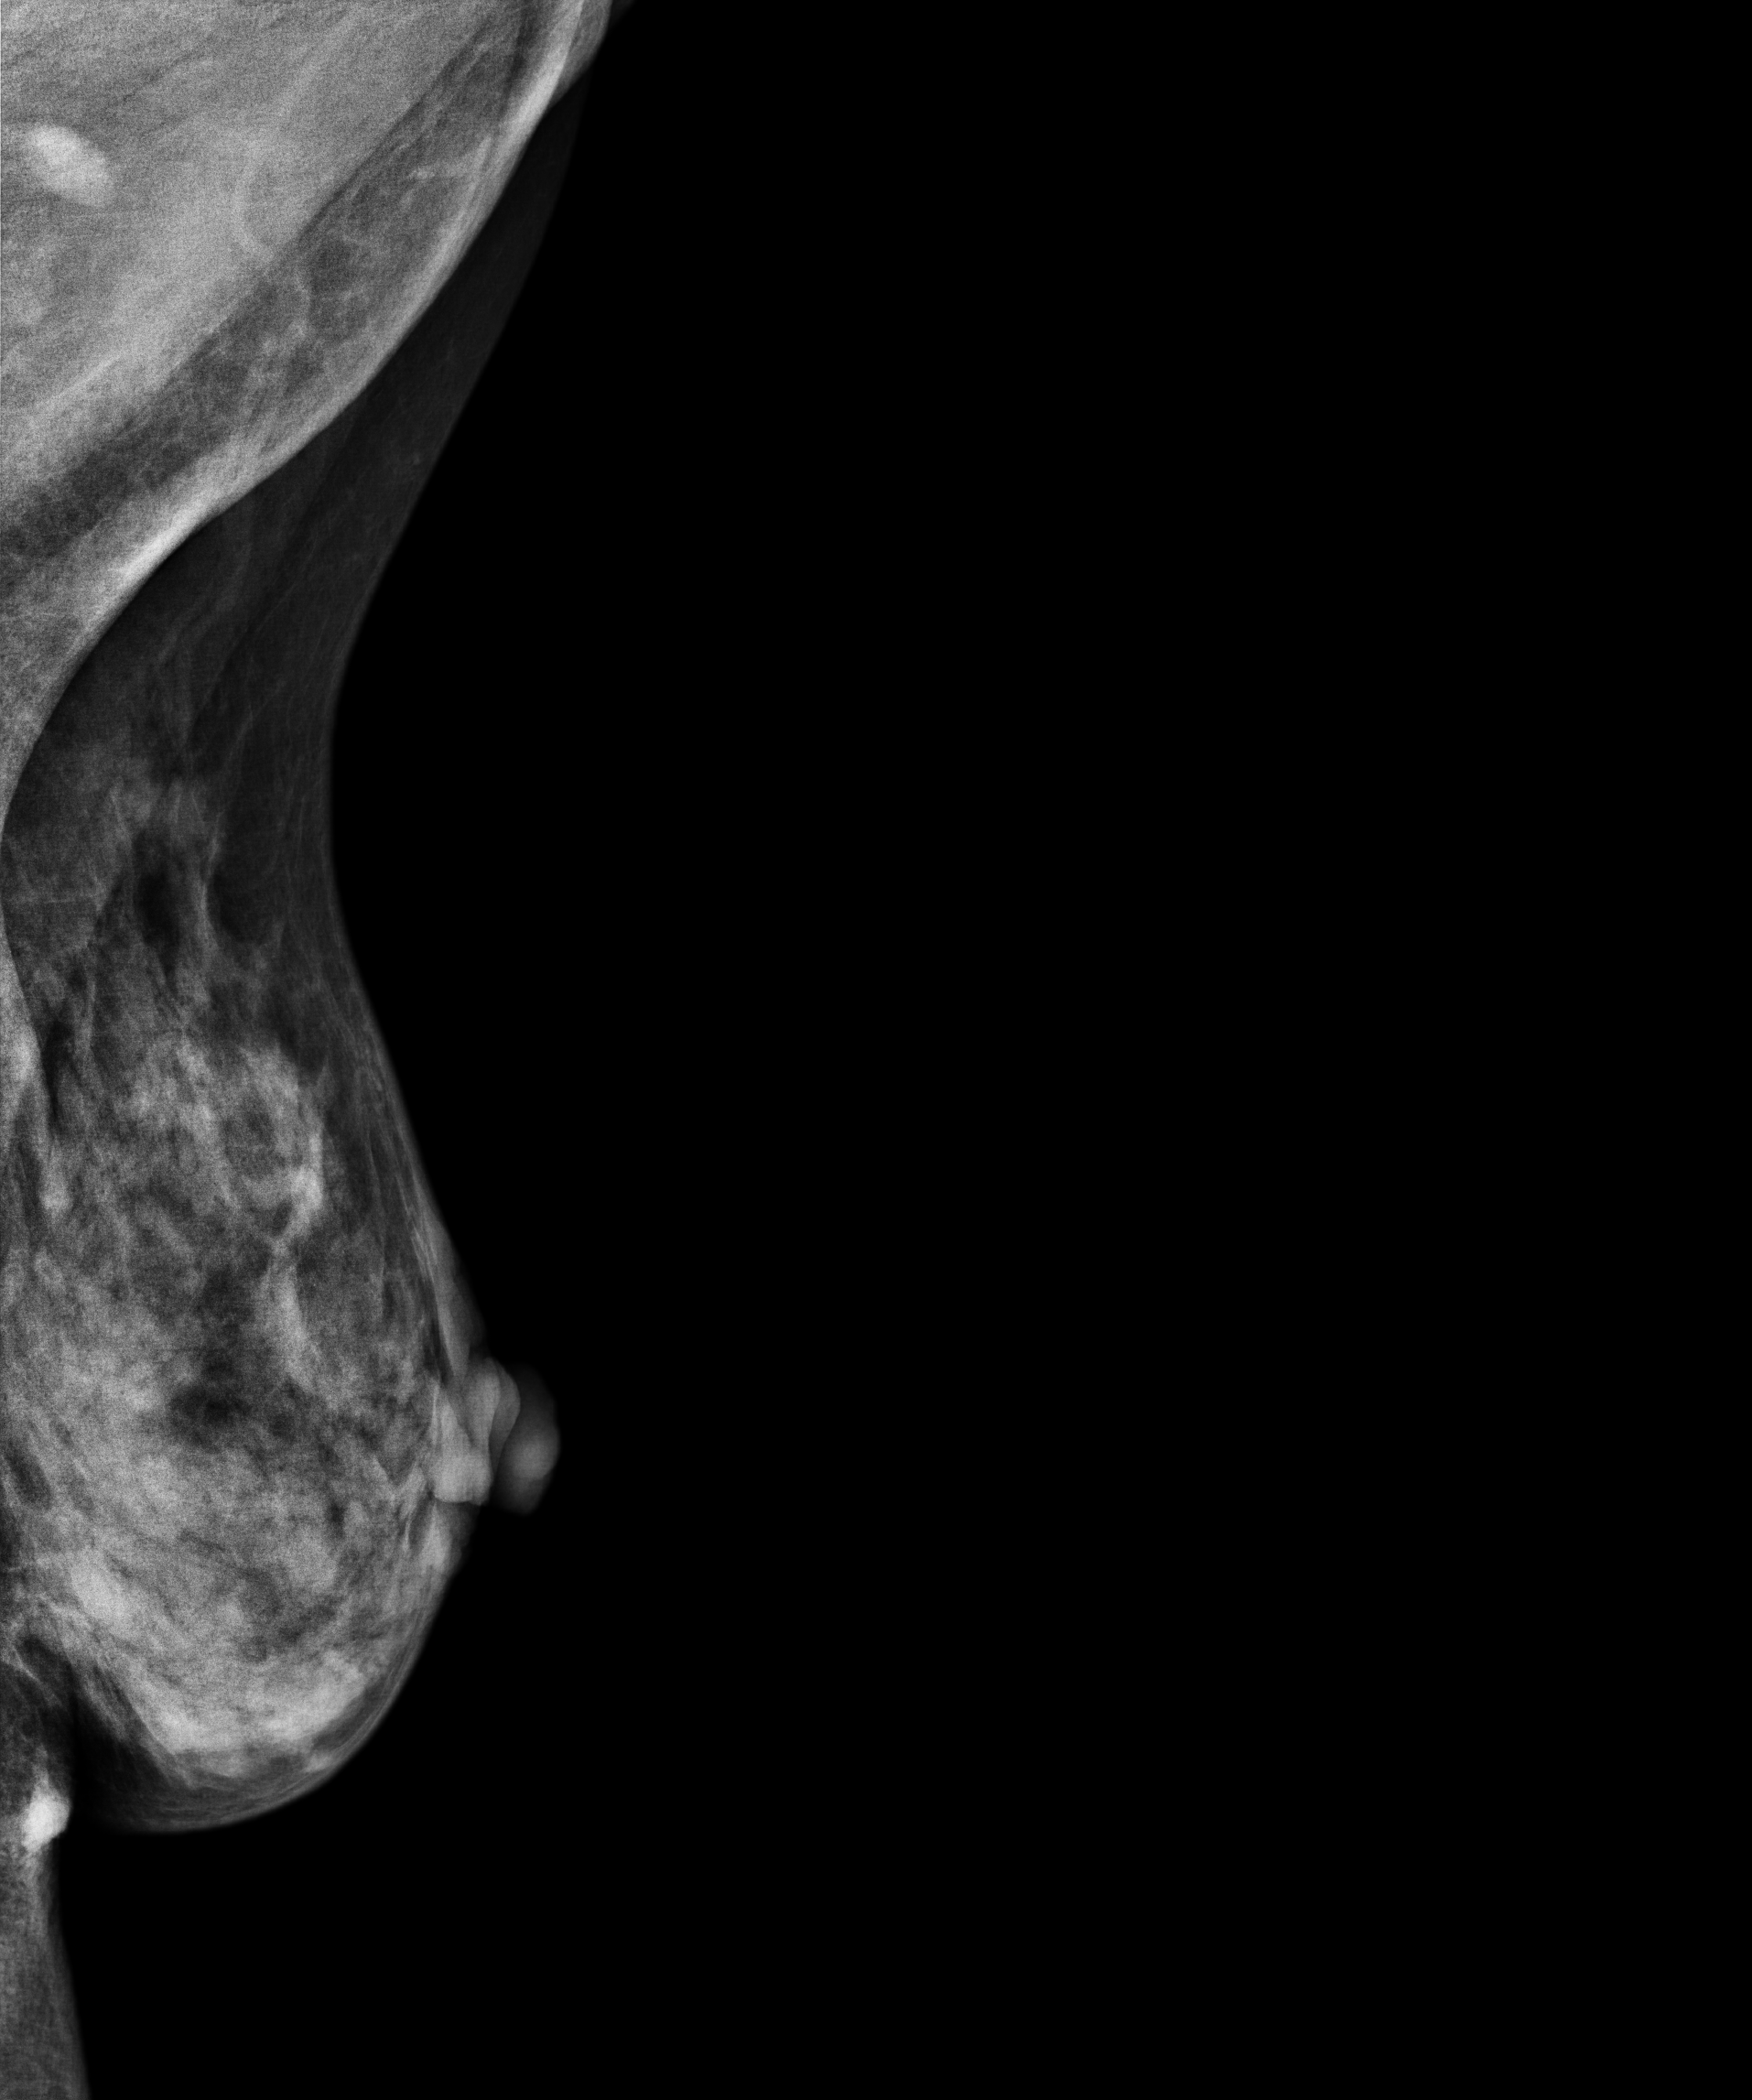
Medio-lateral oblique mammogram of the left breast. 46-year-old patient.
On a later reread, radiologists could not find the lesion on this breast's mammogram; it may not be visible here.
This breast has a mass, histologically confirmed malignant. Molecular subtype: luminal B.